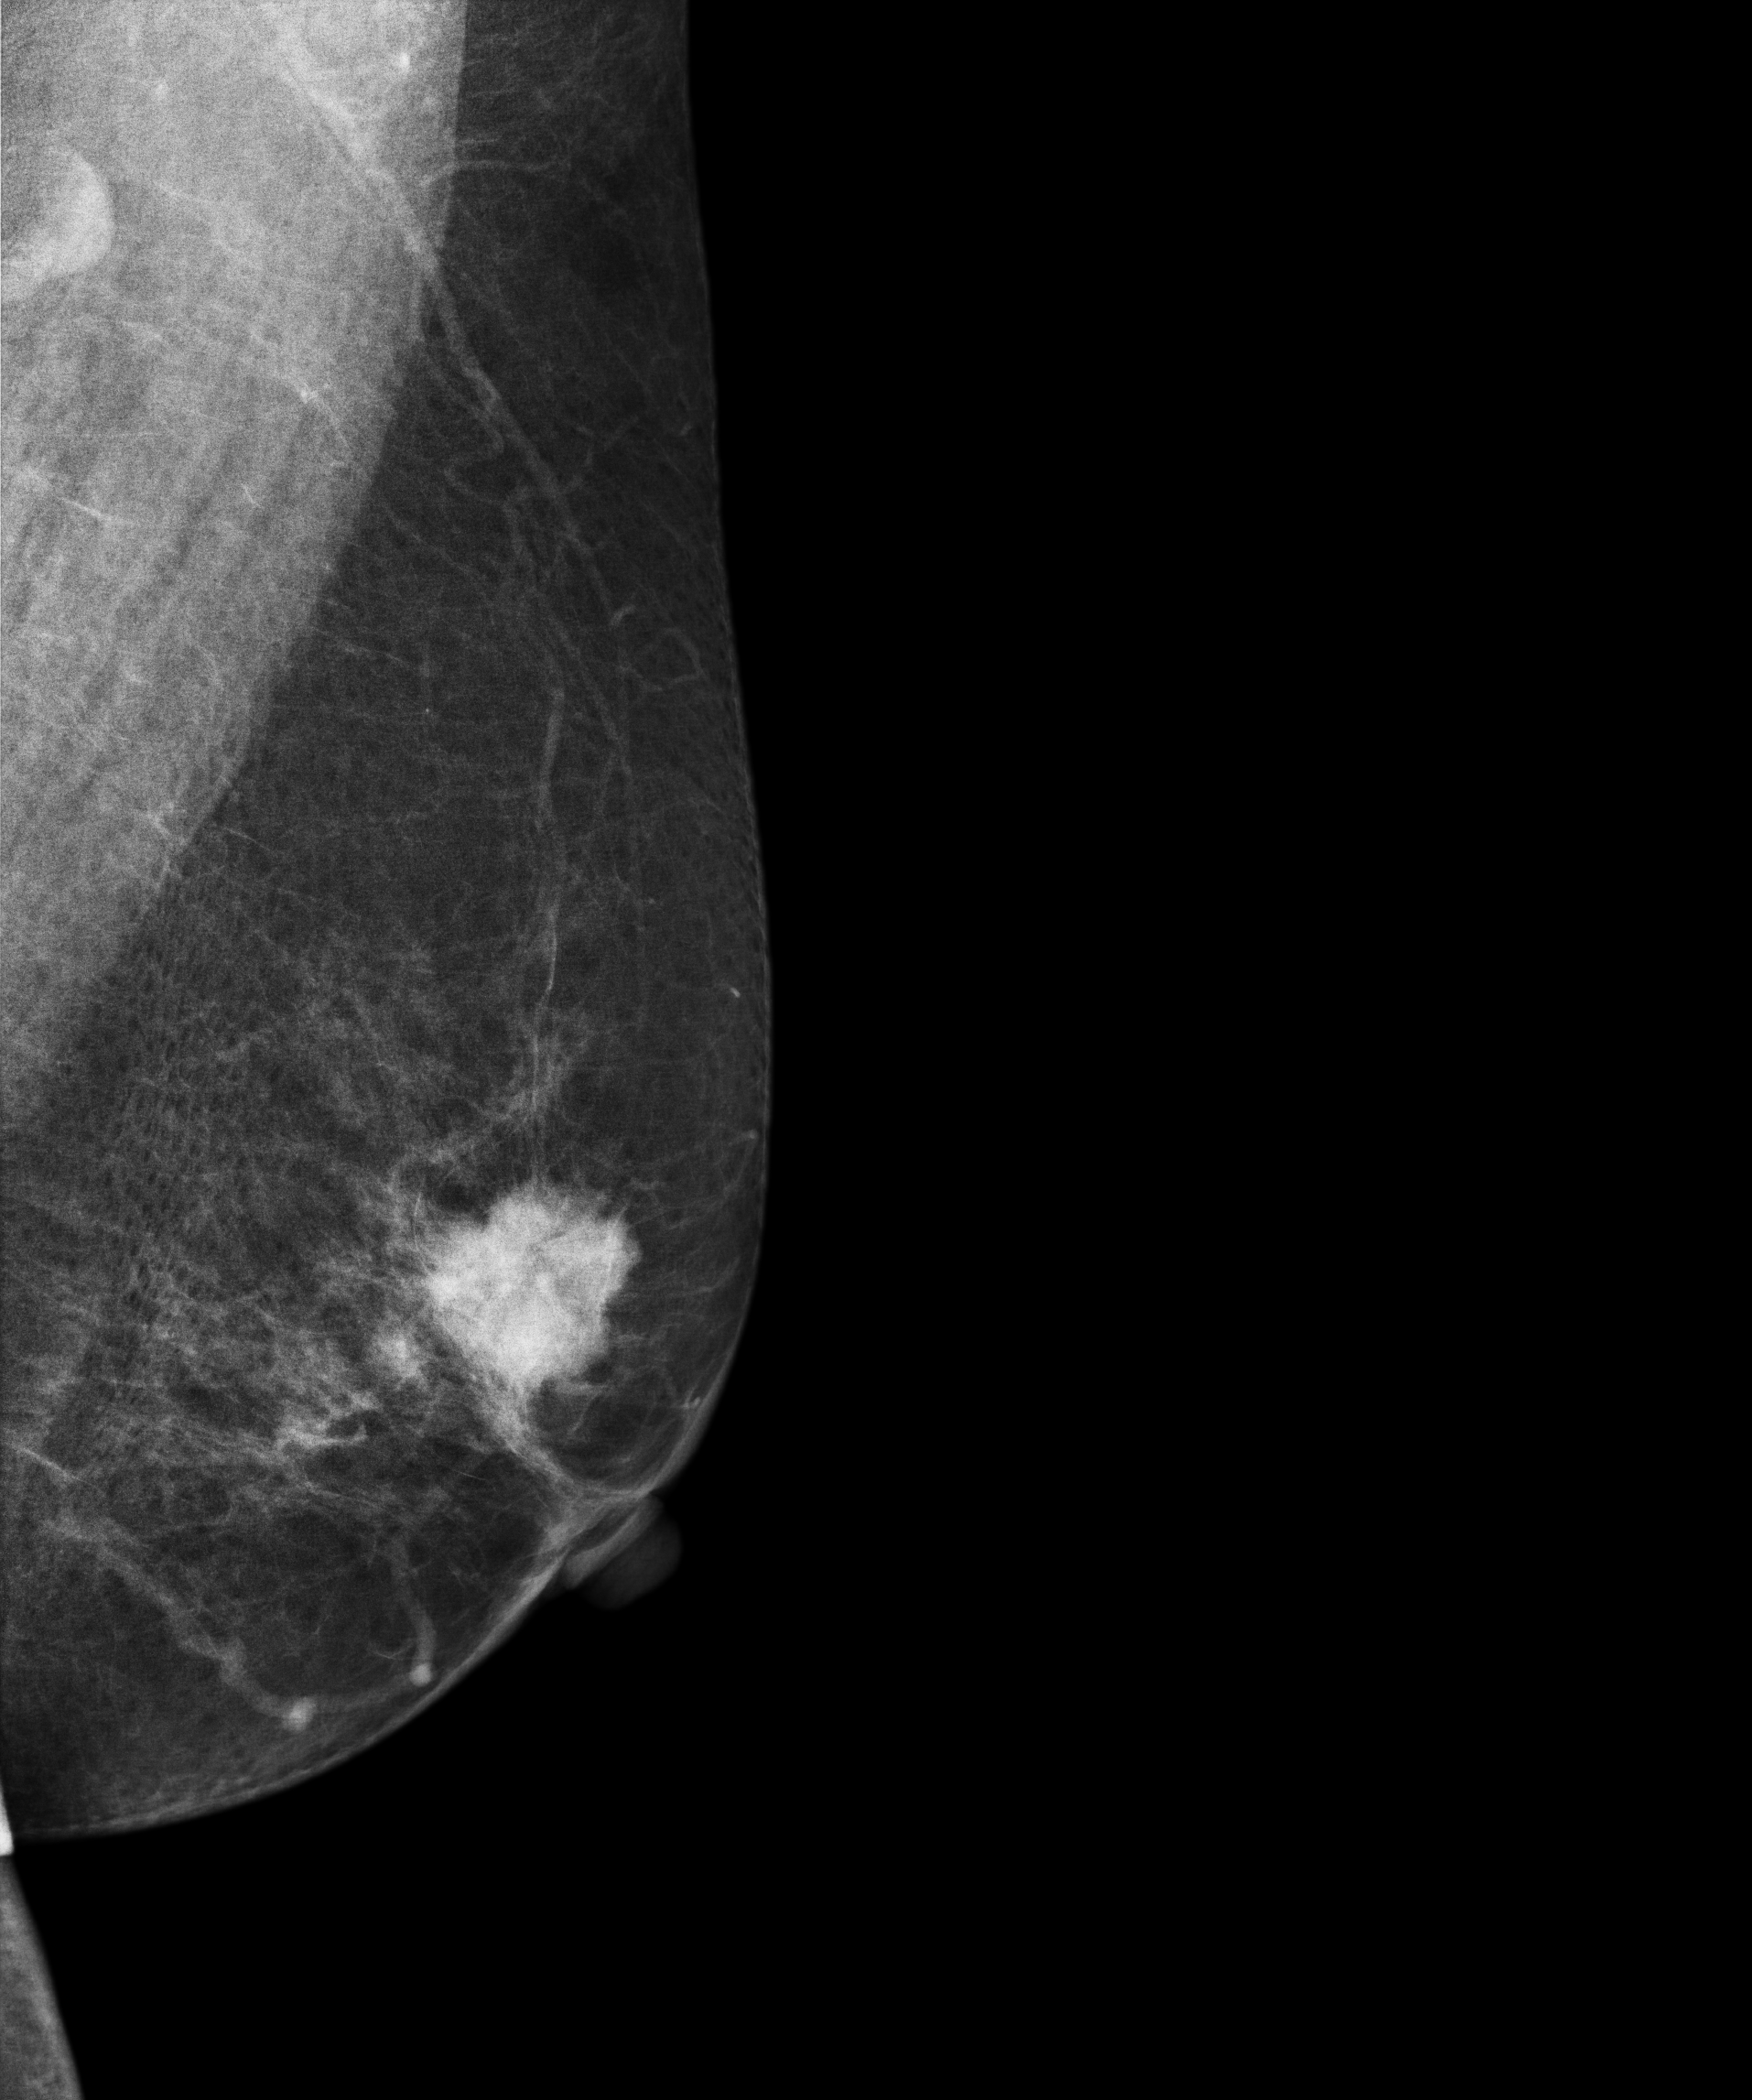
Left-breast mammogram, medio-lateral oblique. Patient age 64.
This breast has a mass, pathology-confirmed malignant.